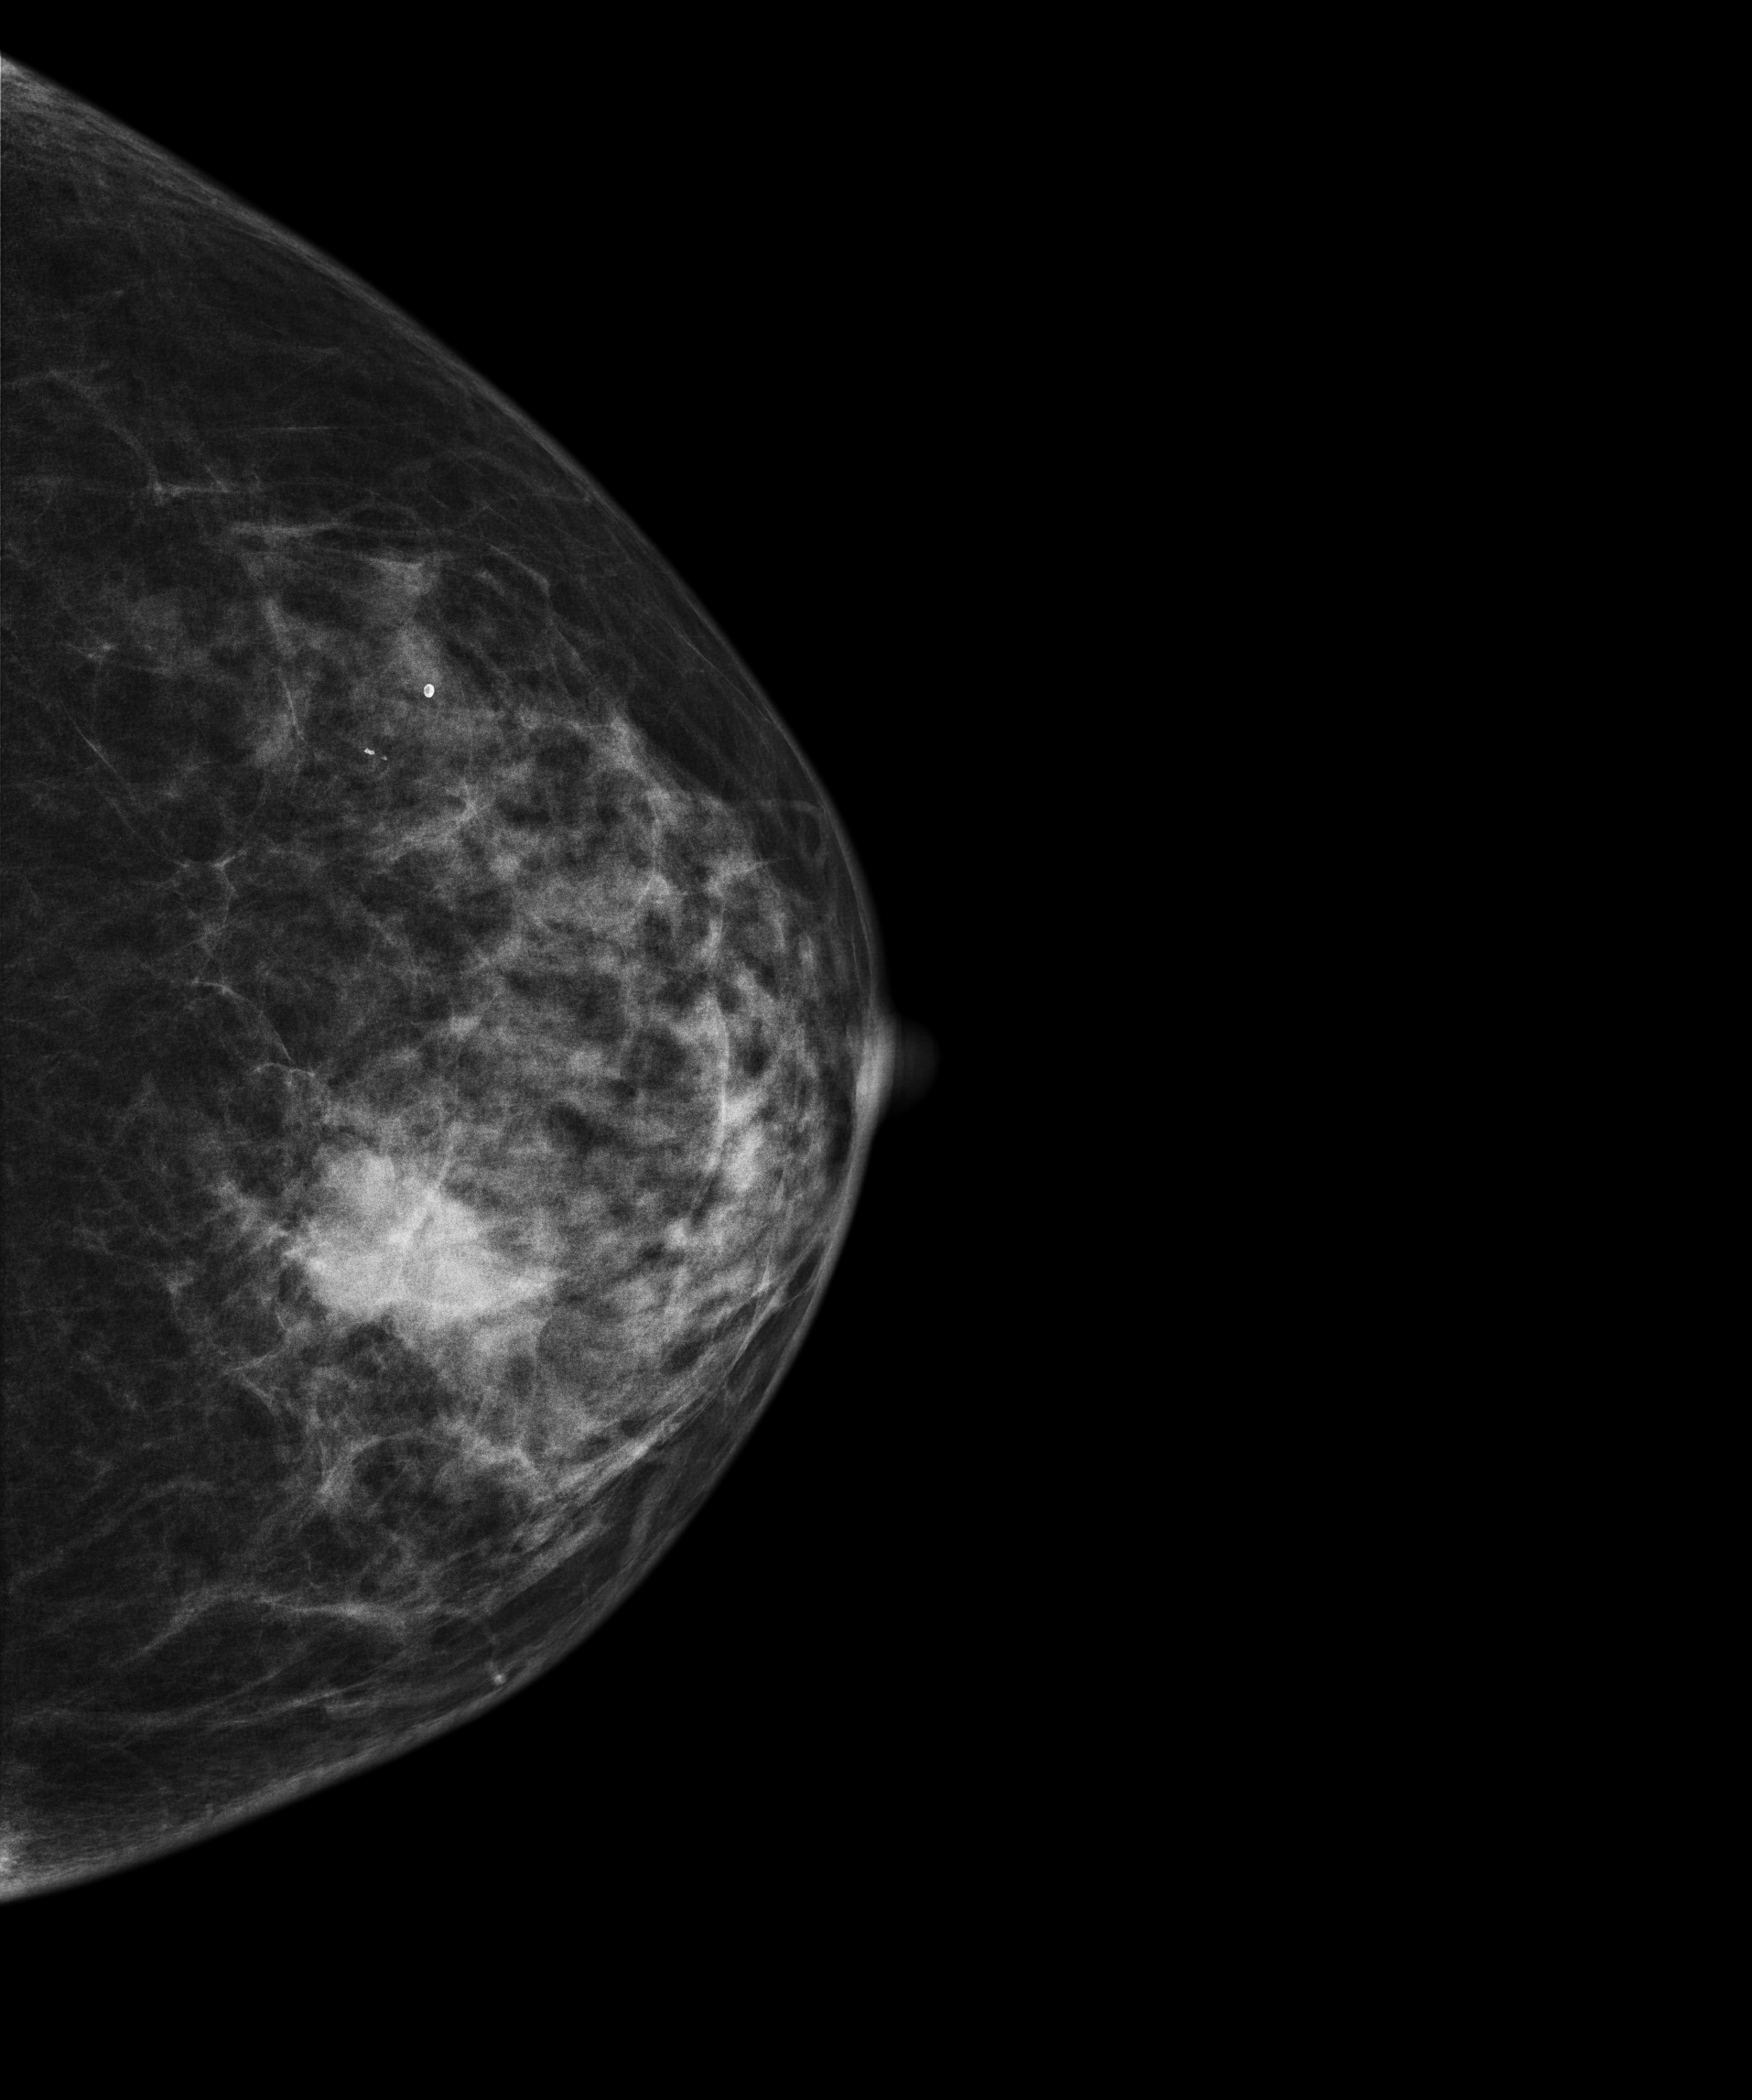
Left-breast mammogram, CC. 60-year-old patient.
This breast has a mass, histologically confirmed malignant.